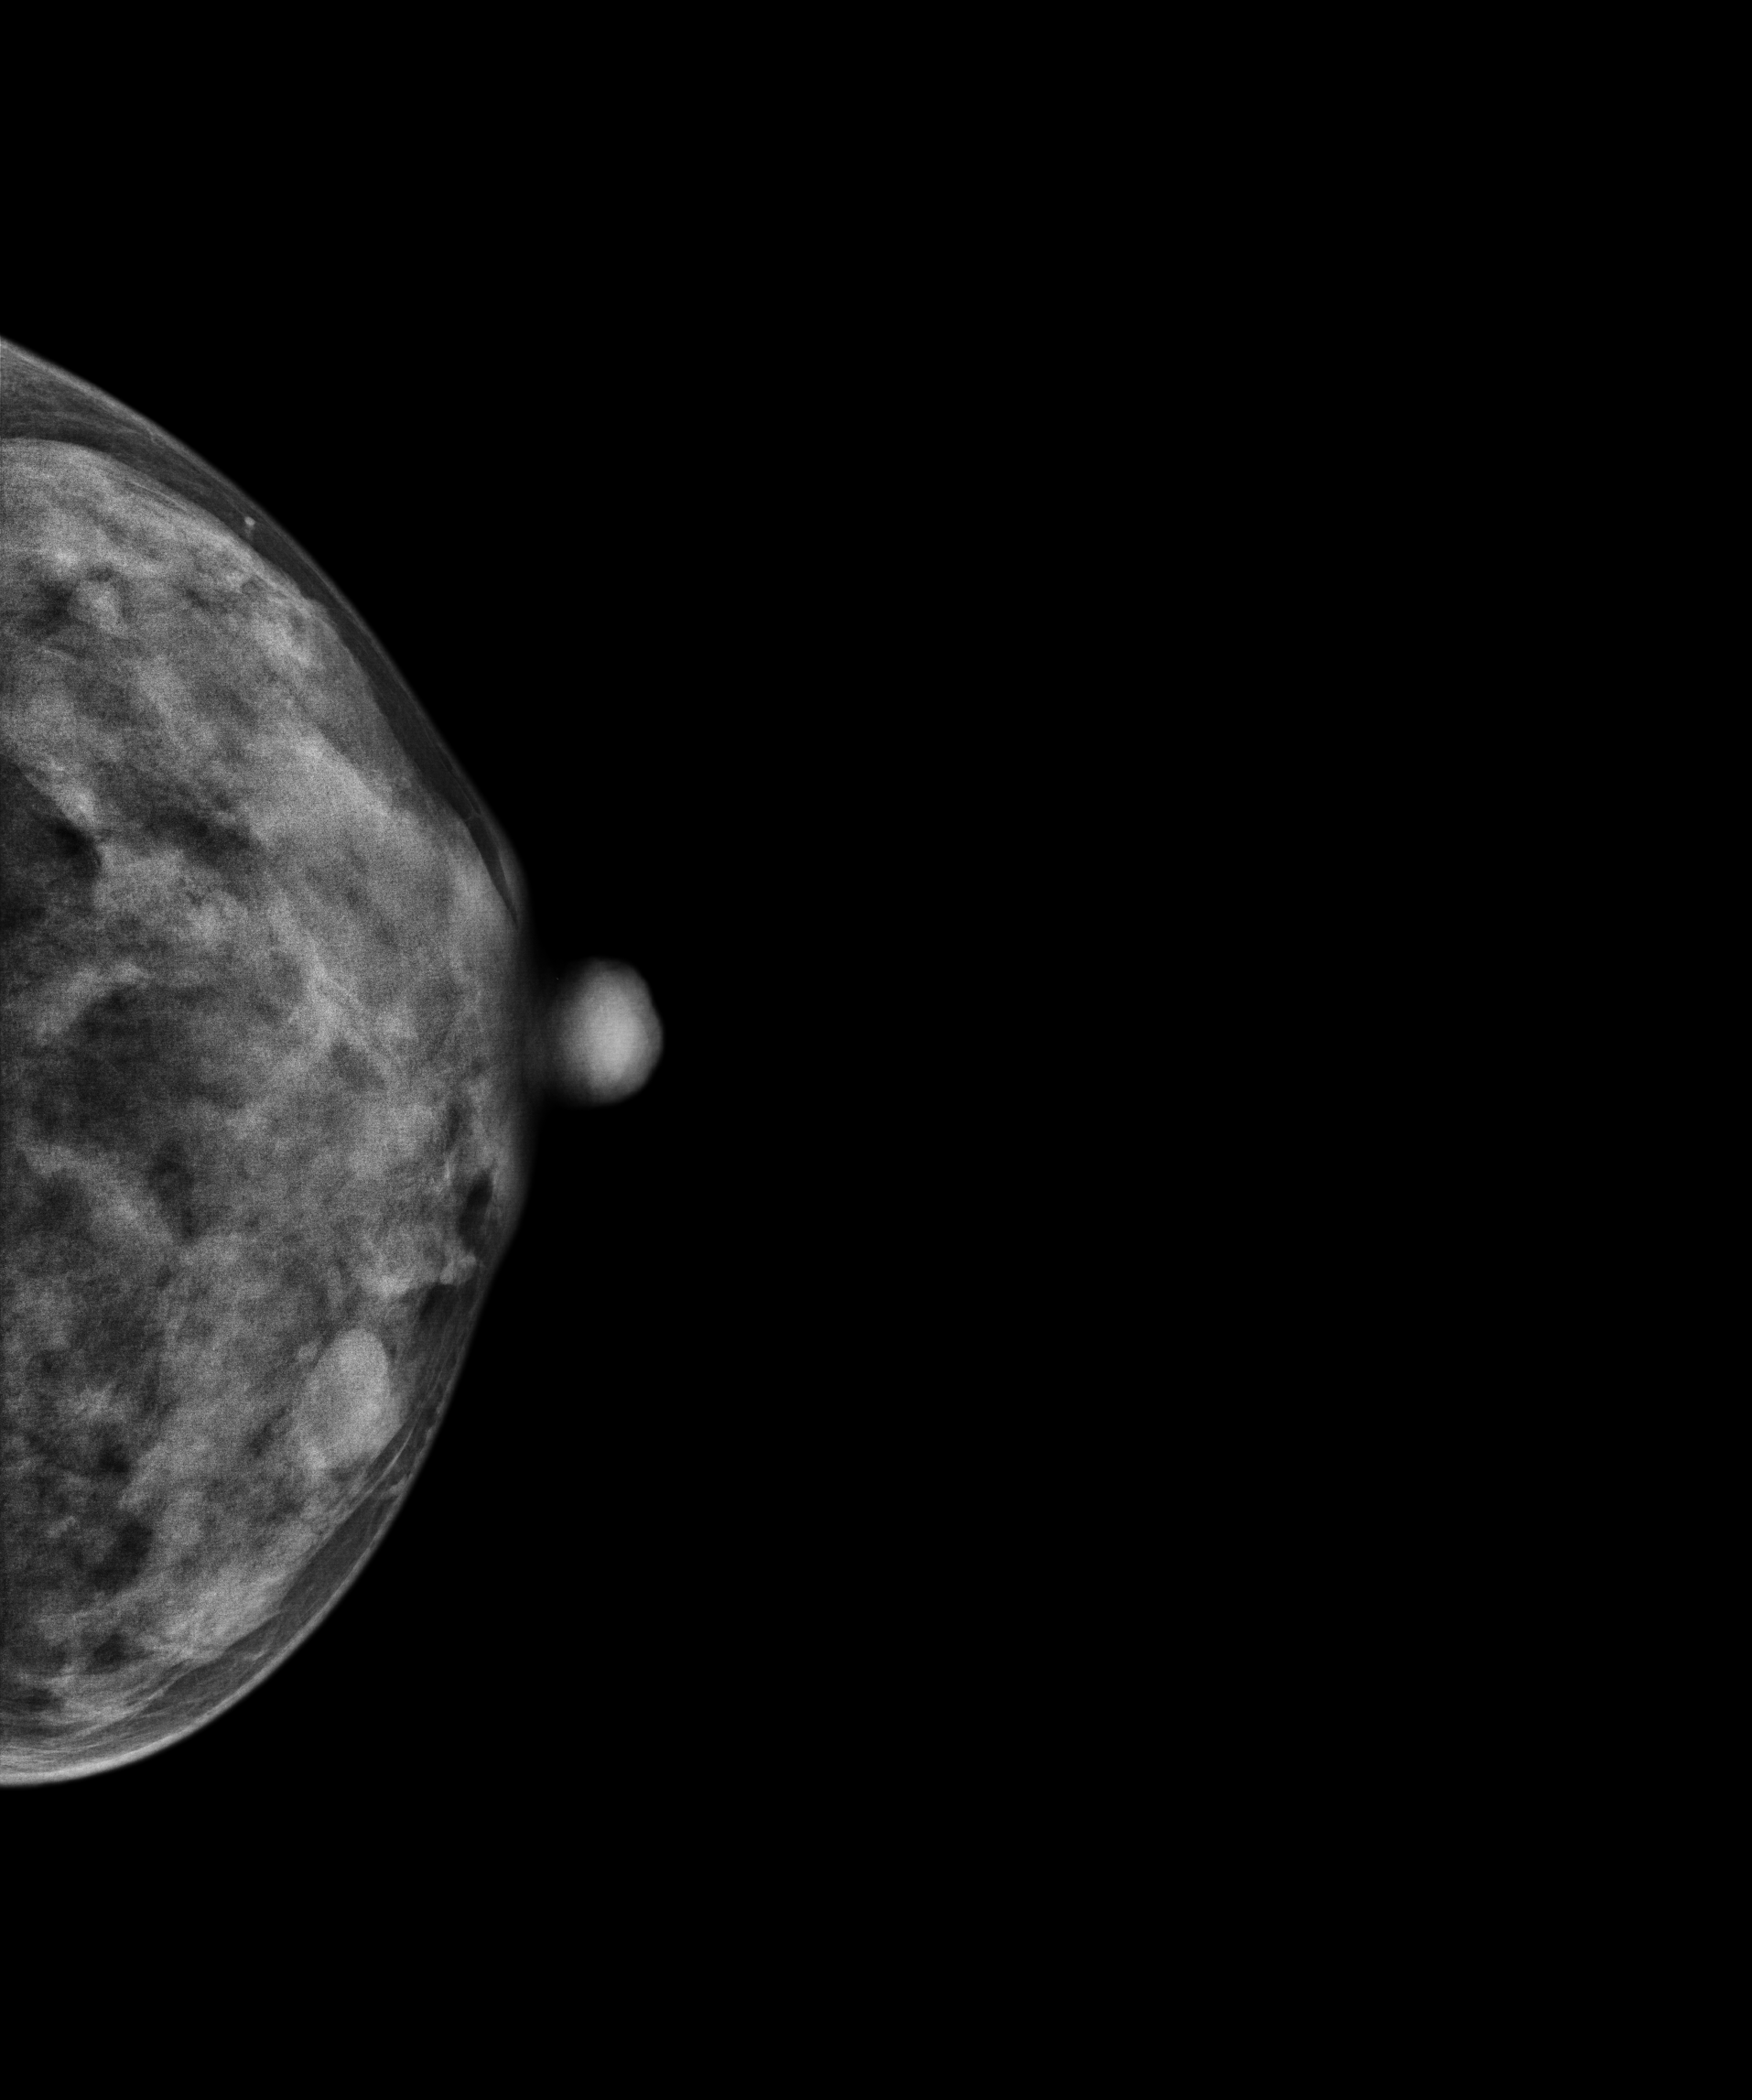
Mammogram — left CC. 32-year-old patient.
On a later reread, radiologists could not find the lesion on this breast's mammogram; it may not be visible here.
This breast has a mass, histologically confirmed benign.